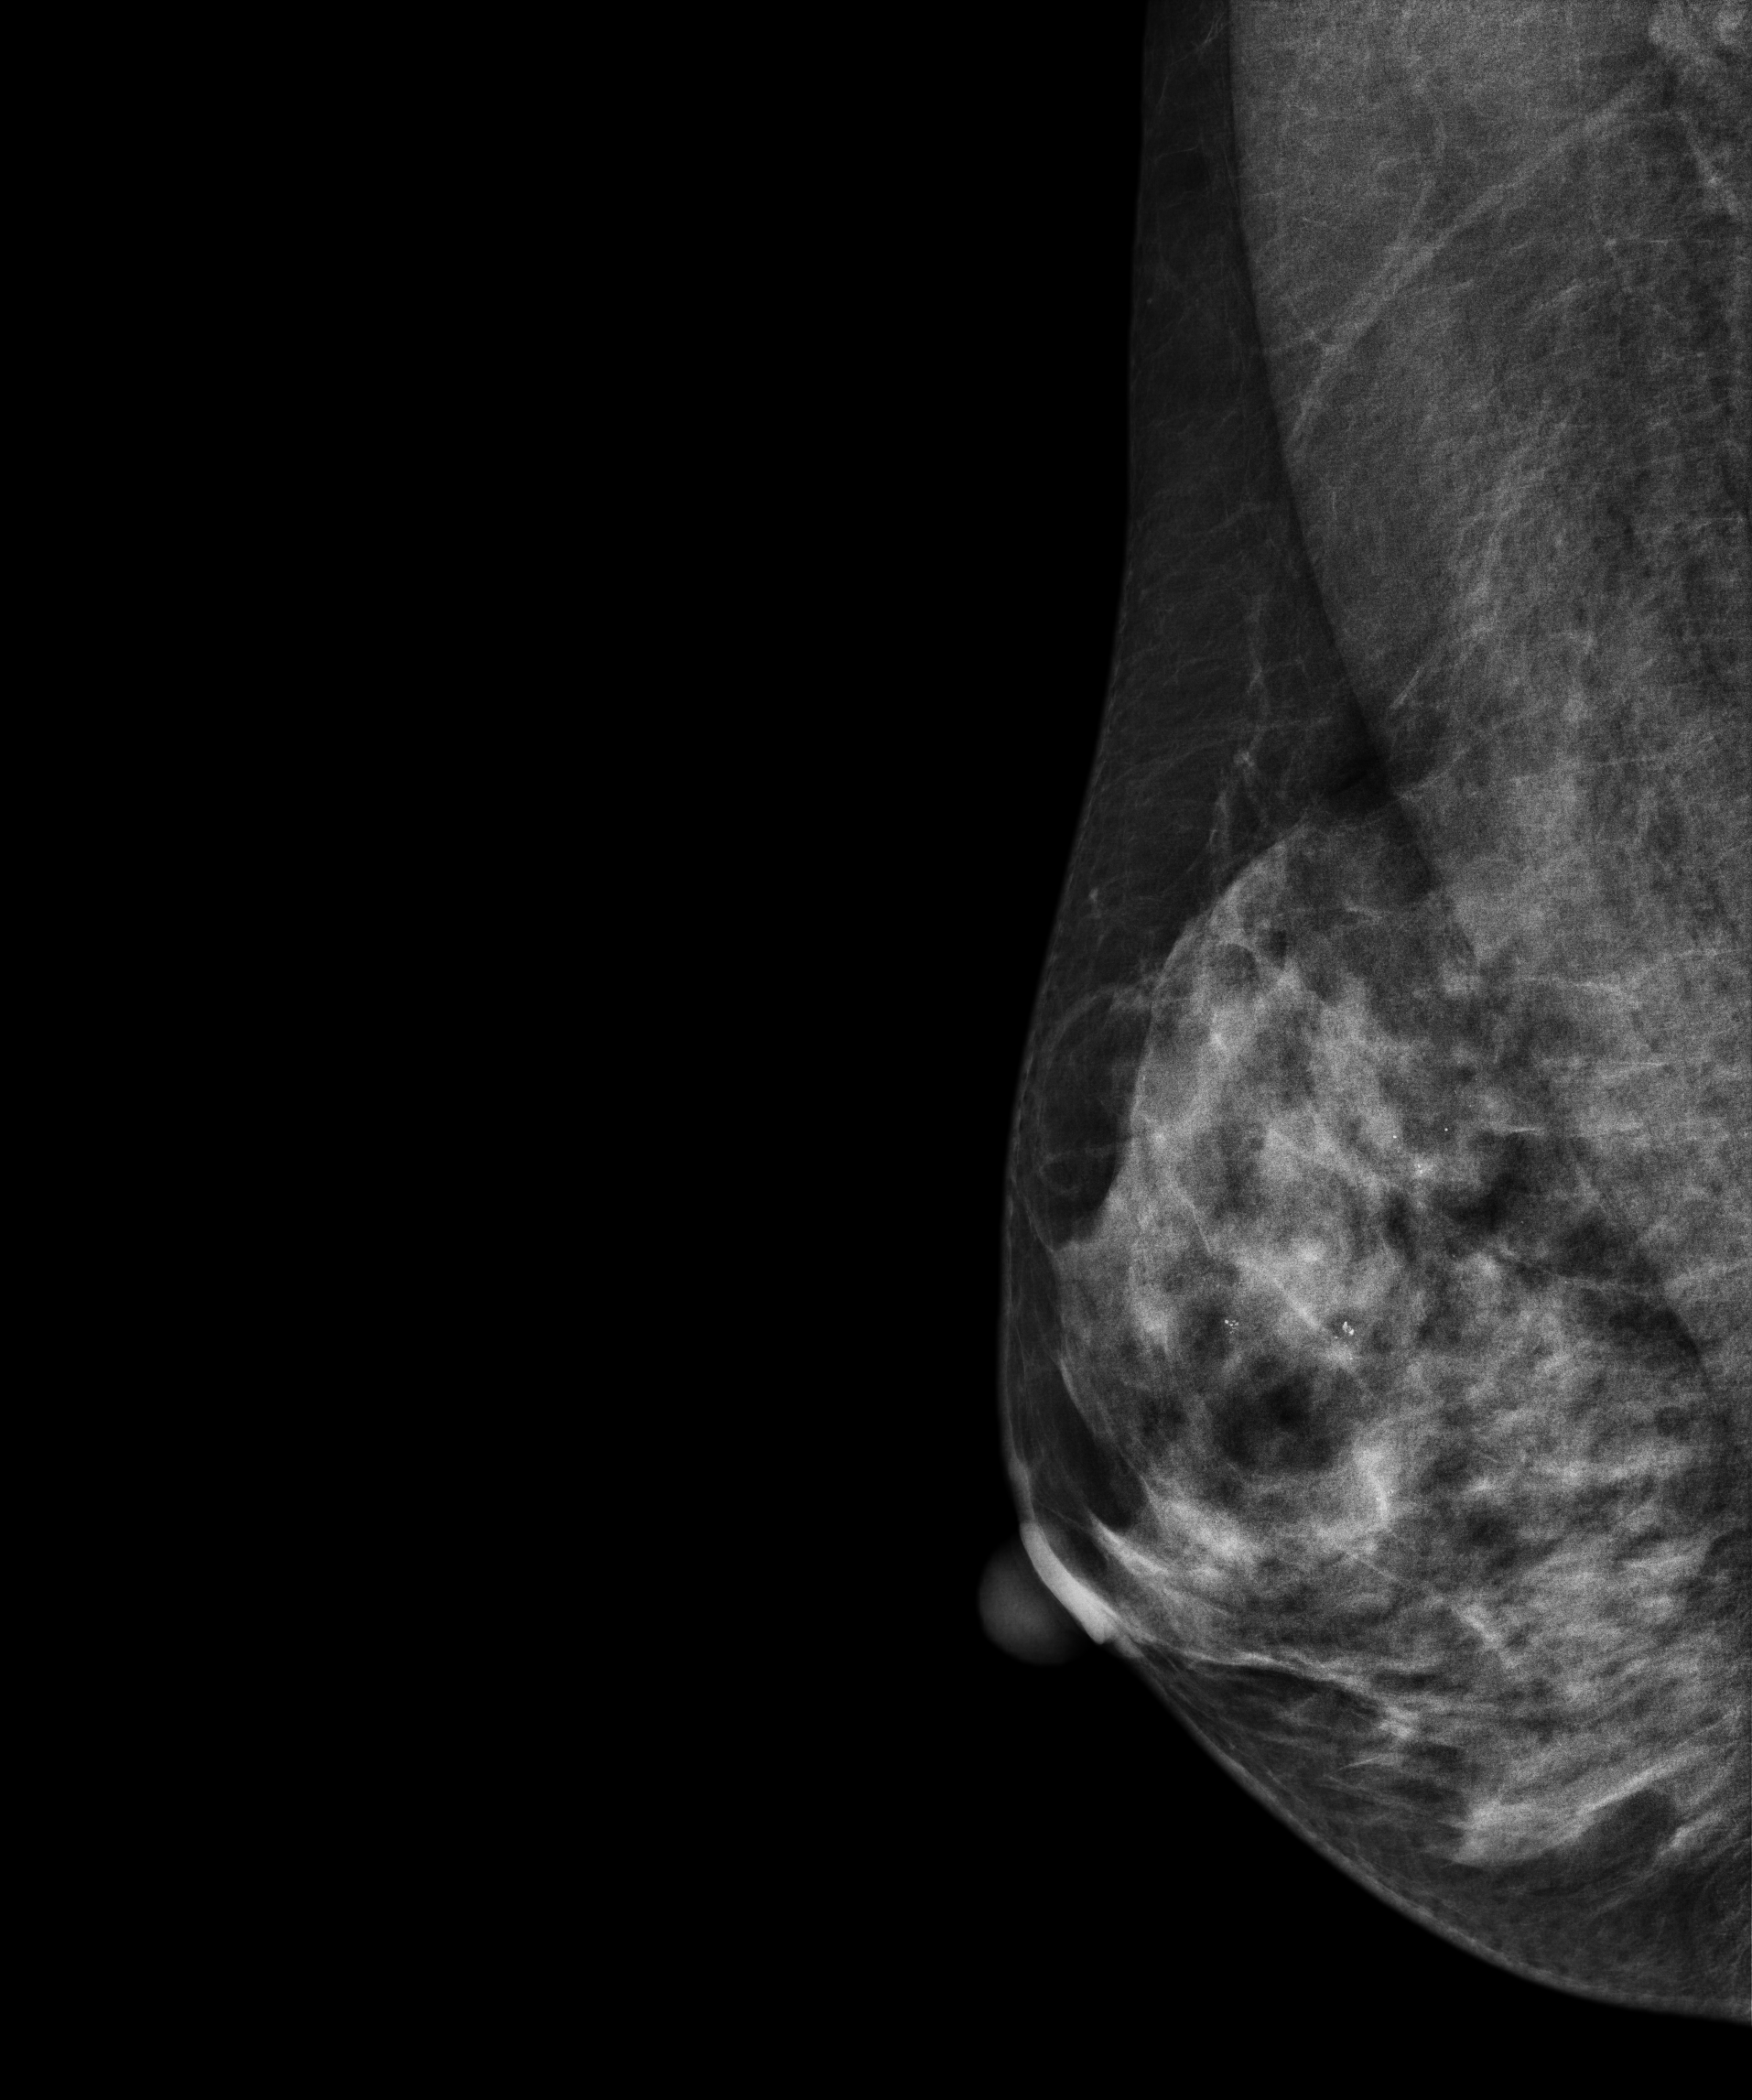
Mammogram — right medio-lateral oblique. Patient age 48.
This breast has calcifications, biopsy-proven benign.